Mammogram, left breast, MLO view. 49 y/o patient.
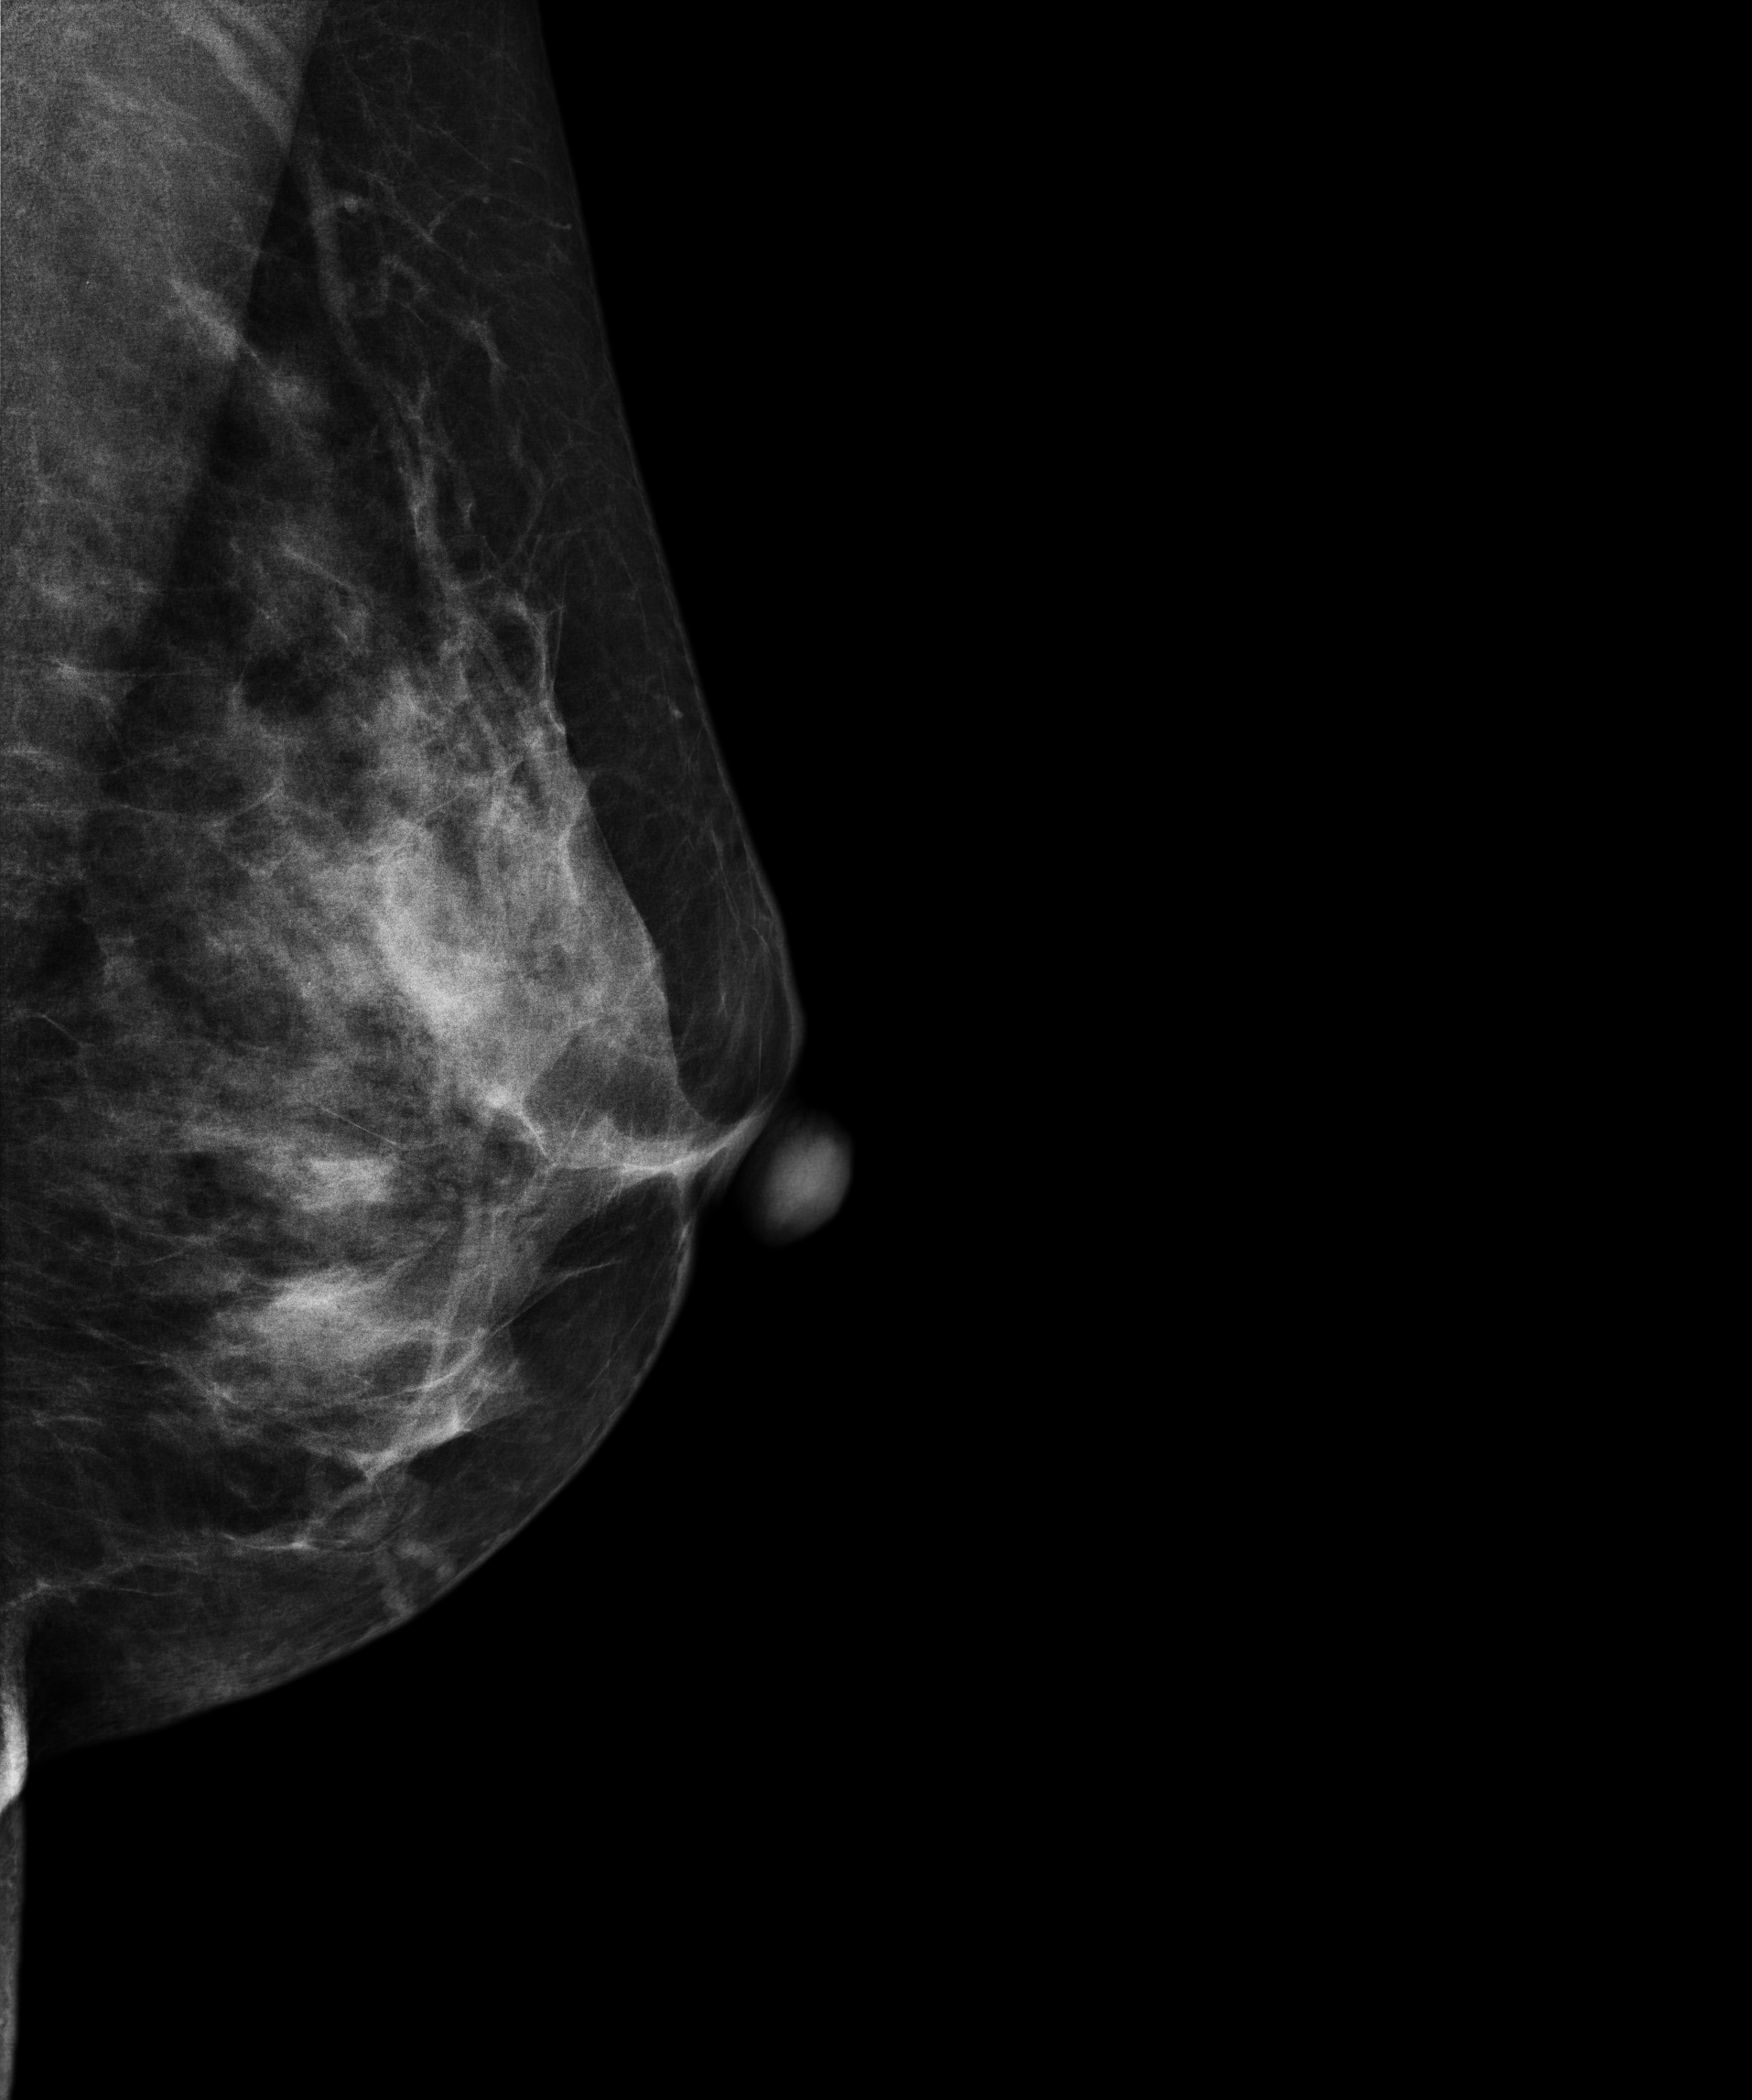
Contralateral breast — no documented abnormality on this side.